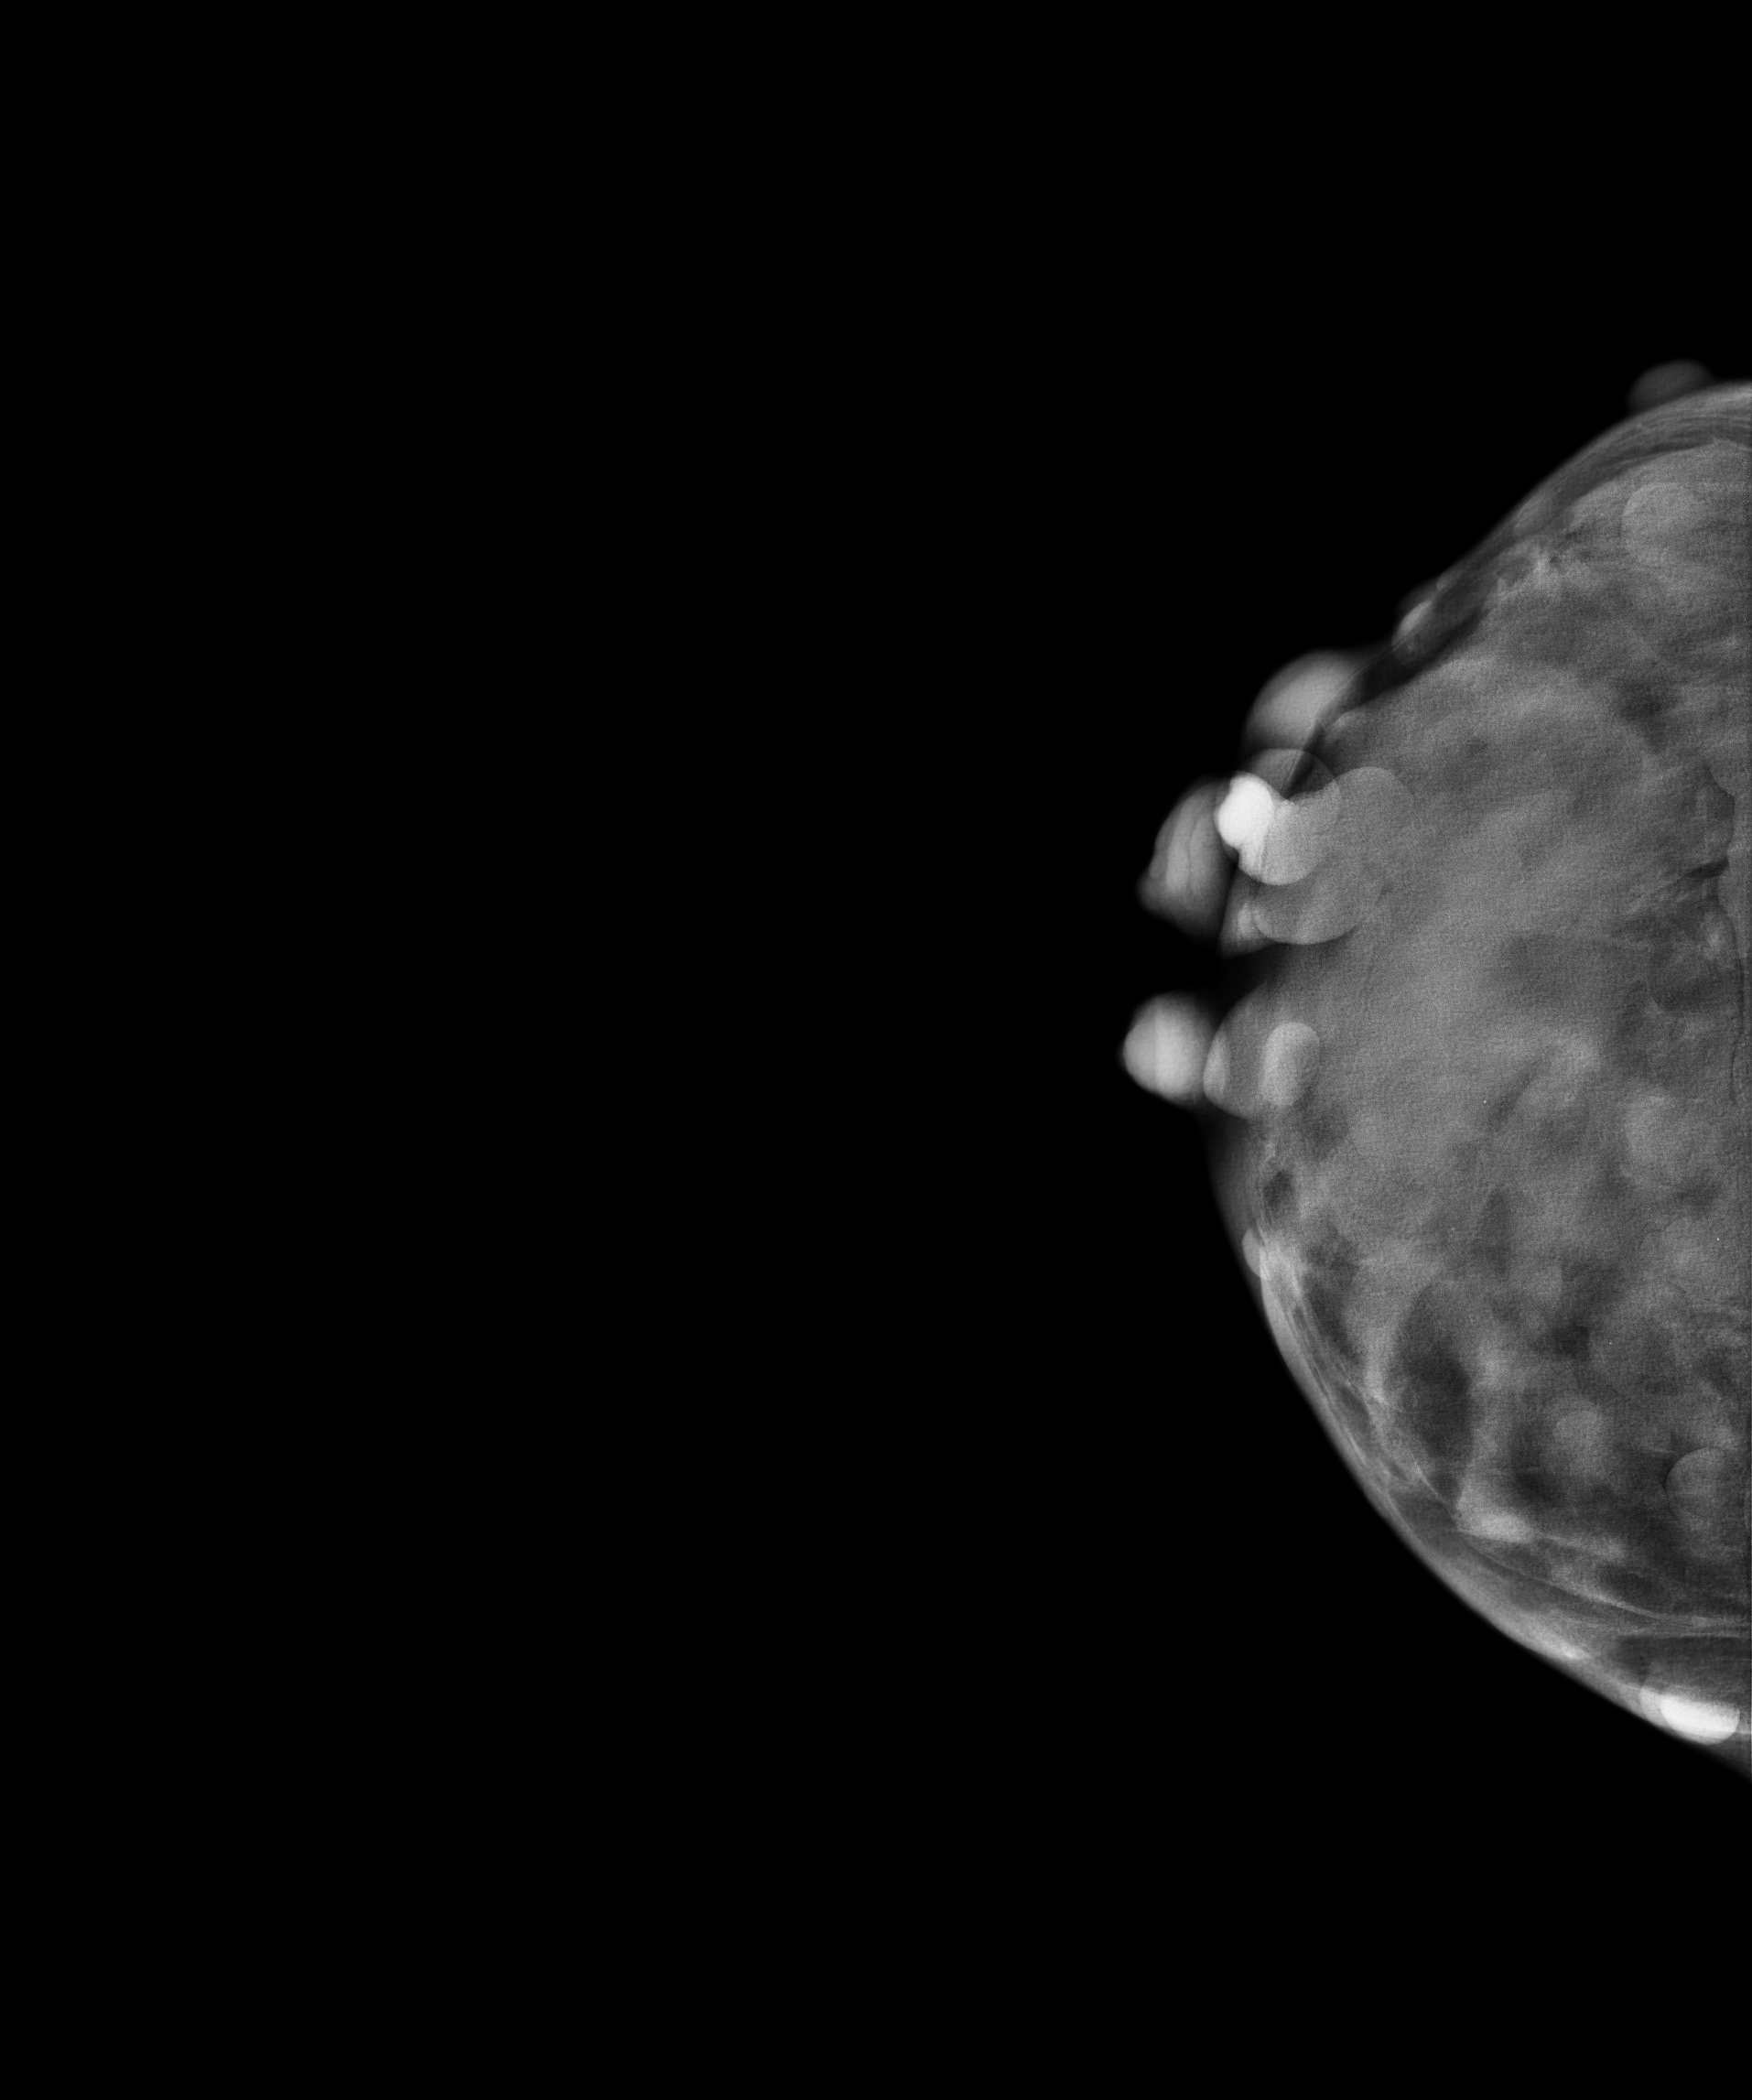
Mammogram — right cranio-caudal. Patient age 47.
Contralateral breast — no documented abnormality on this side.